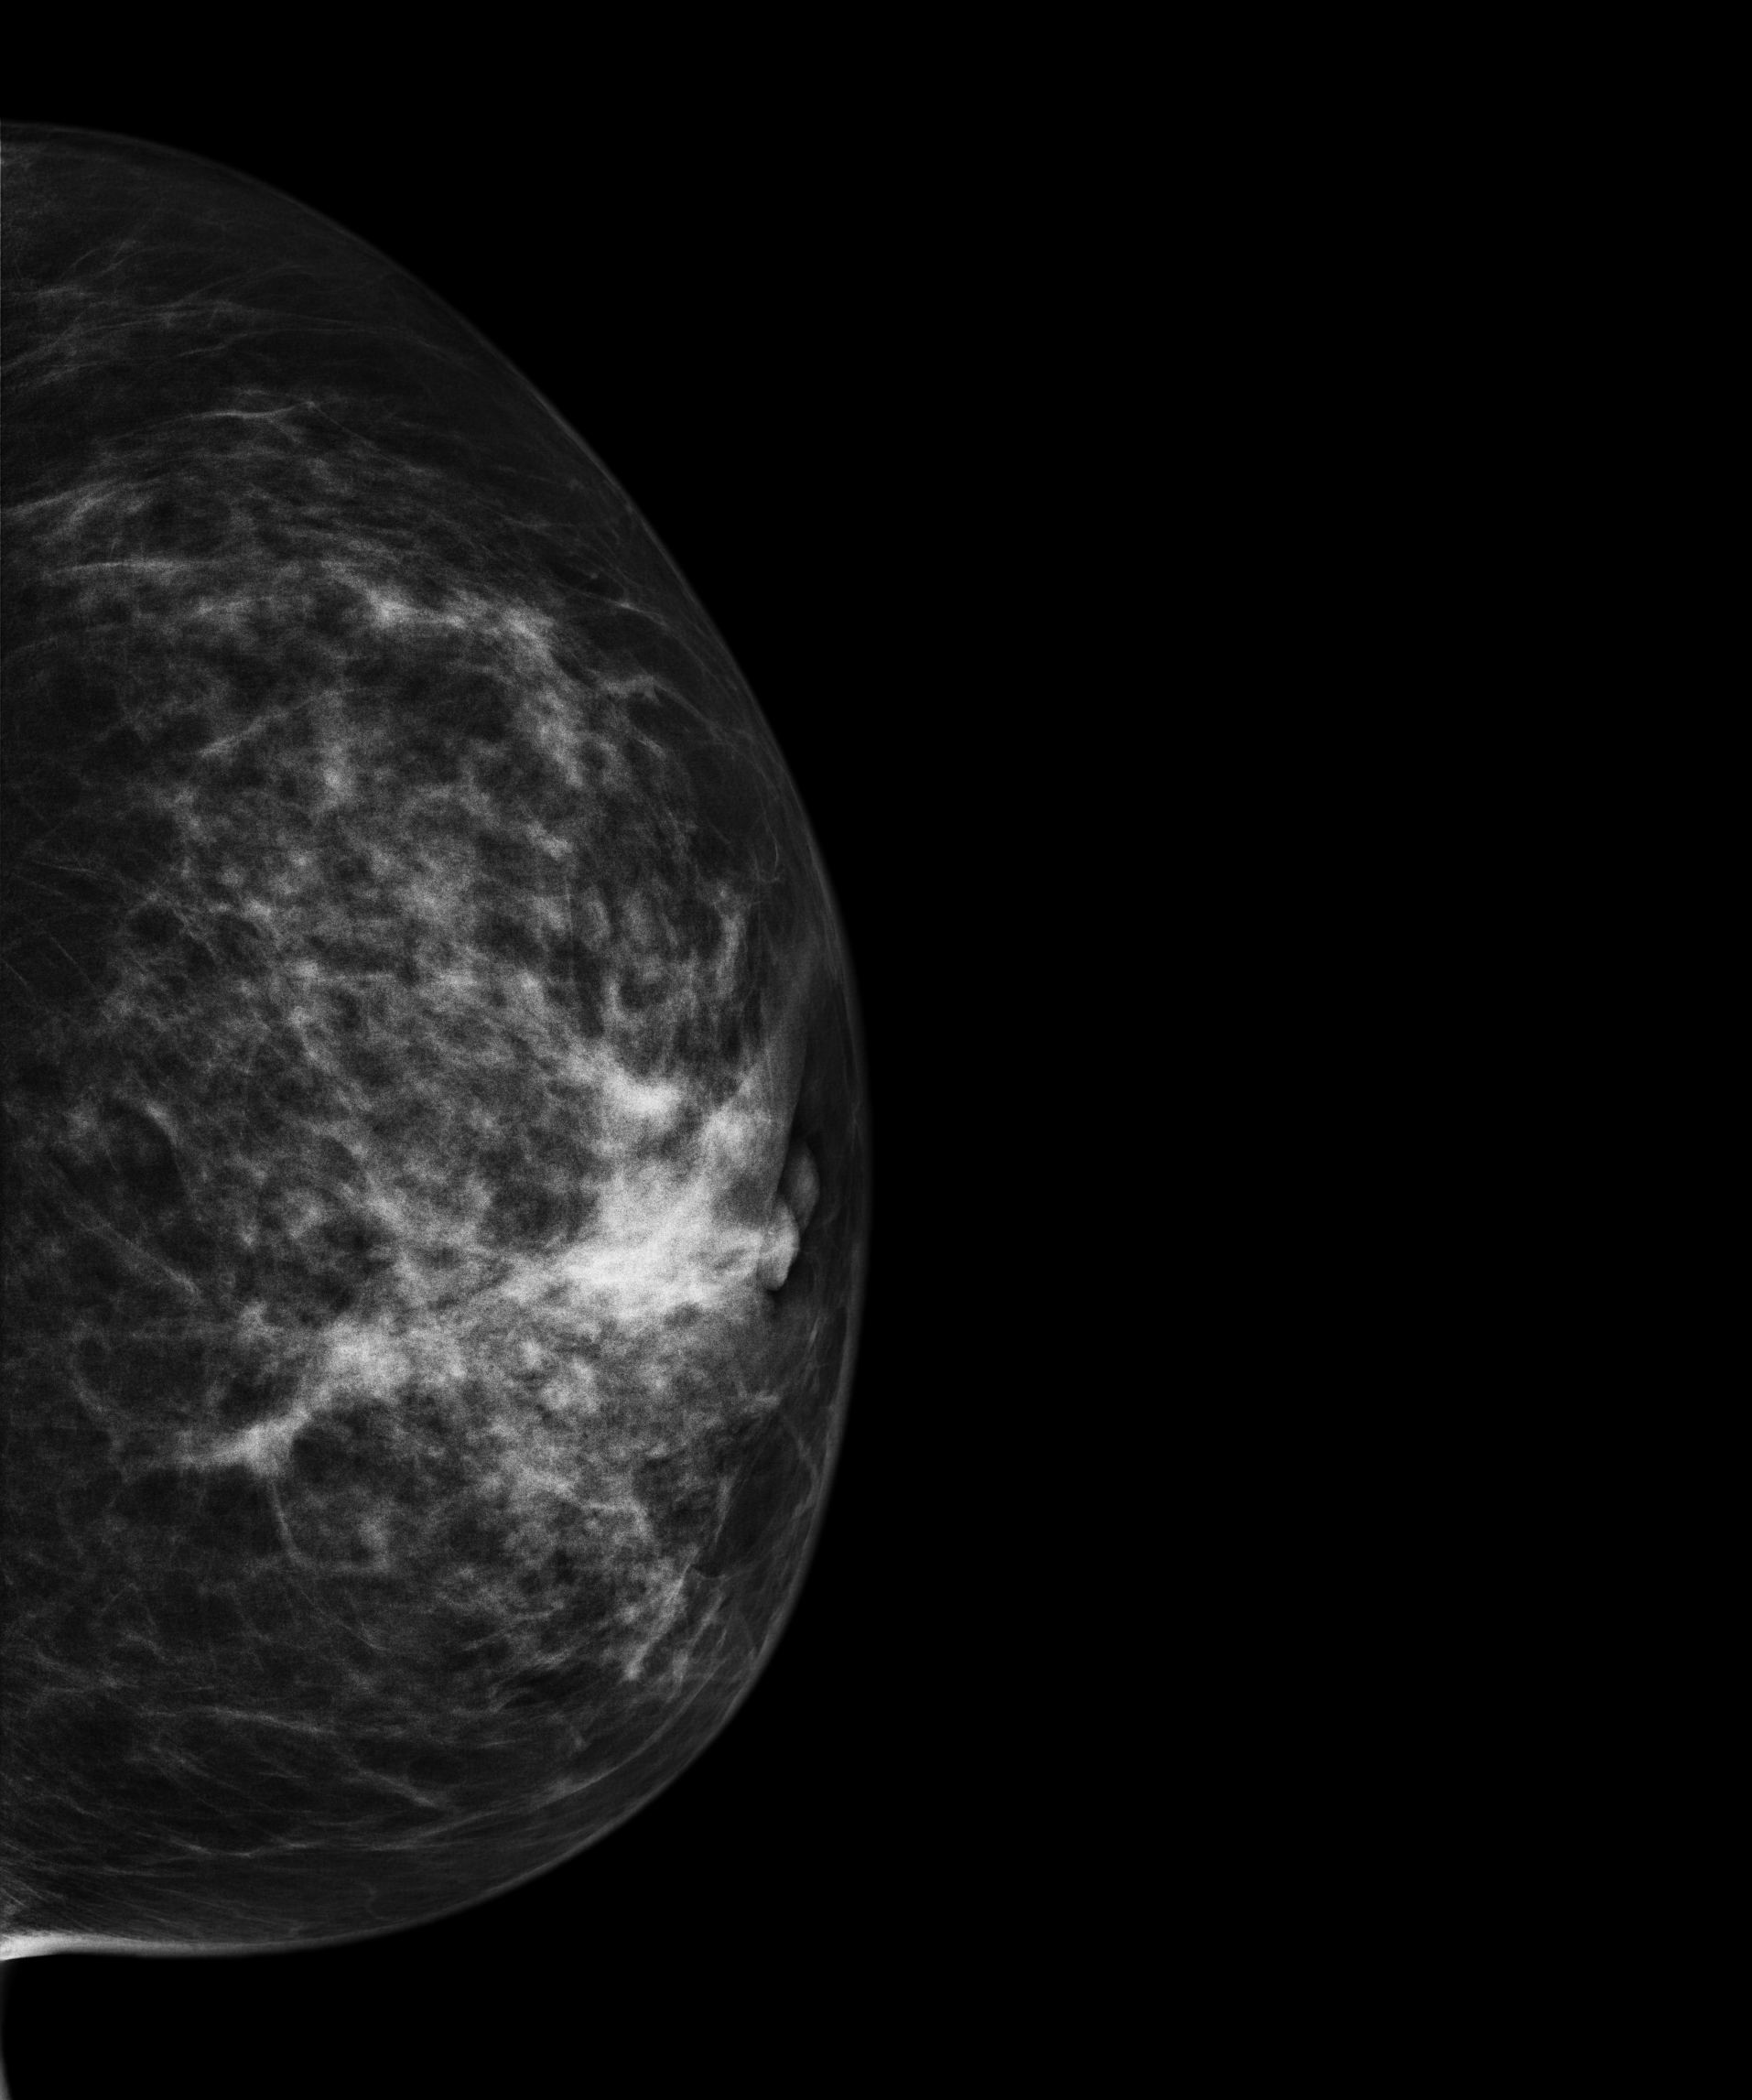
Left-breast mammogram, cranio-caudal. 52 y/o patient.
This breast has a mass, histologically confirmed malignant. Molecular subtype: luminal B.